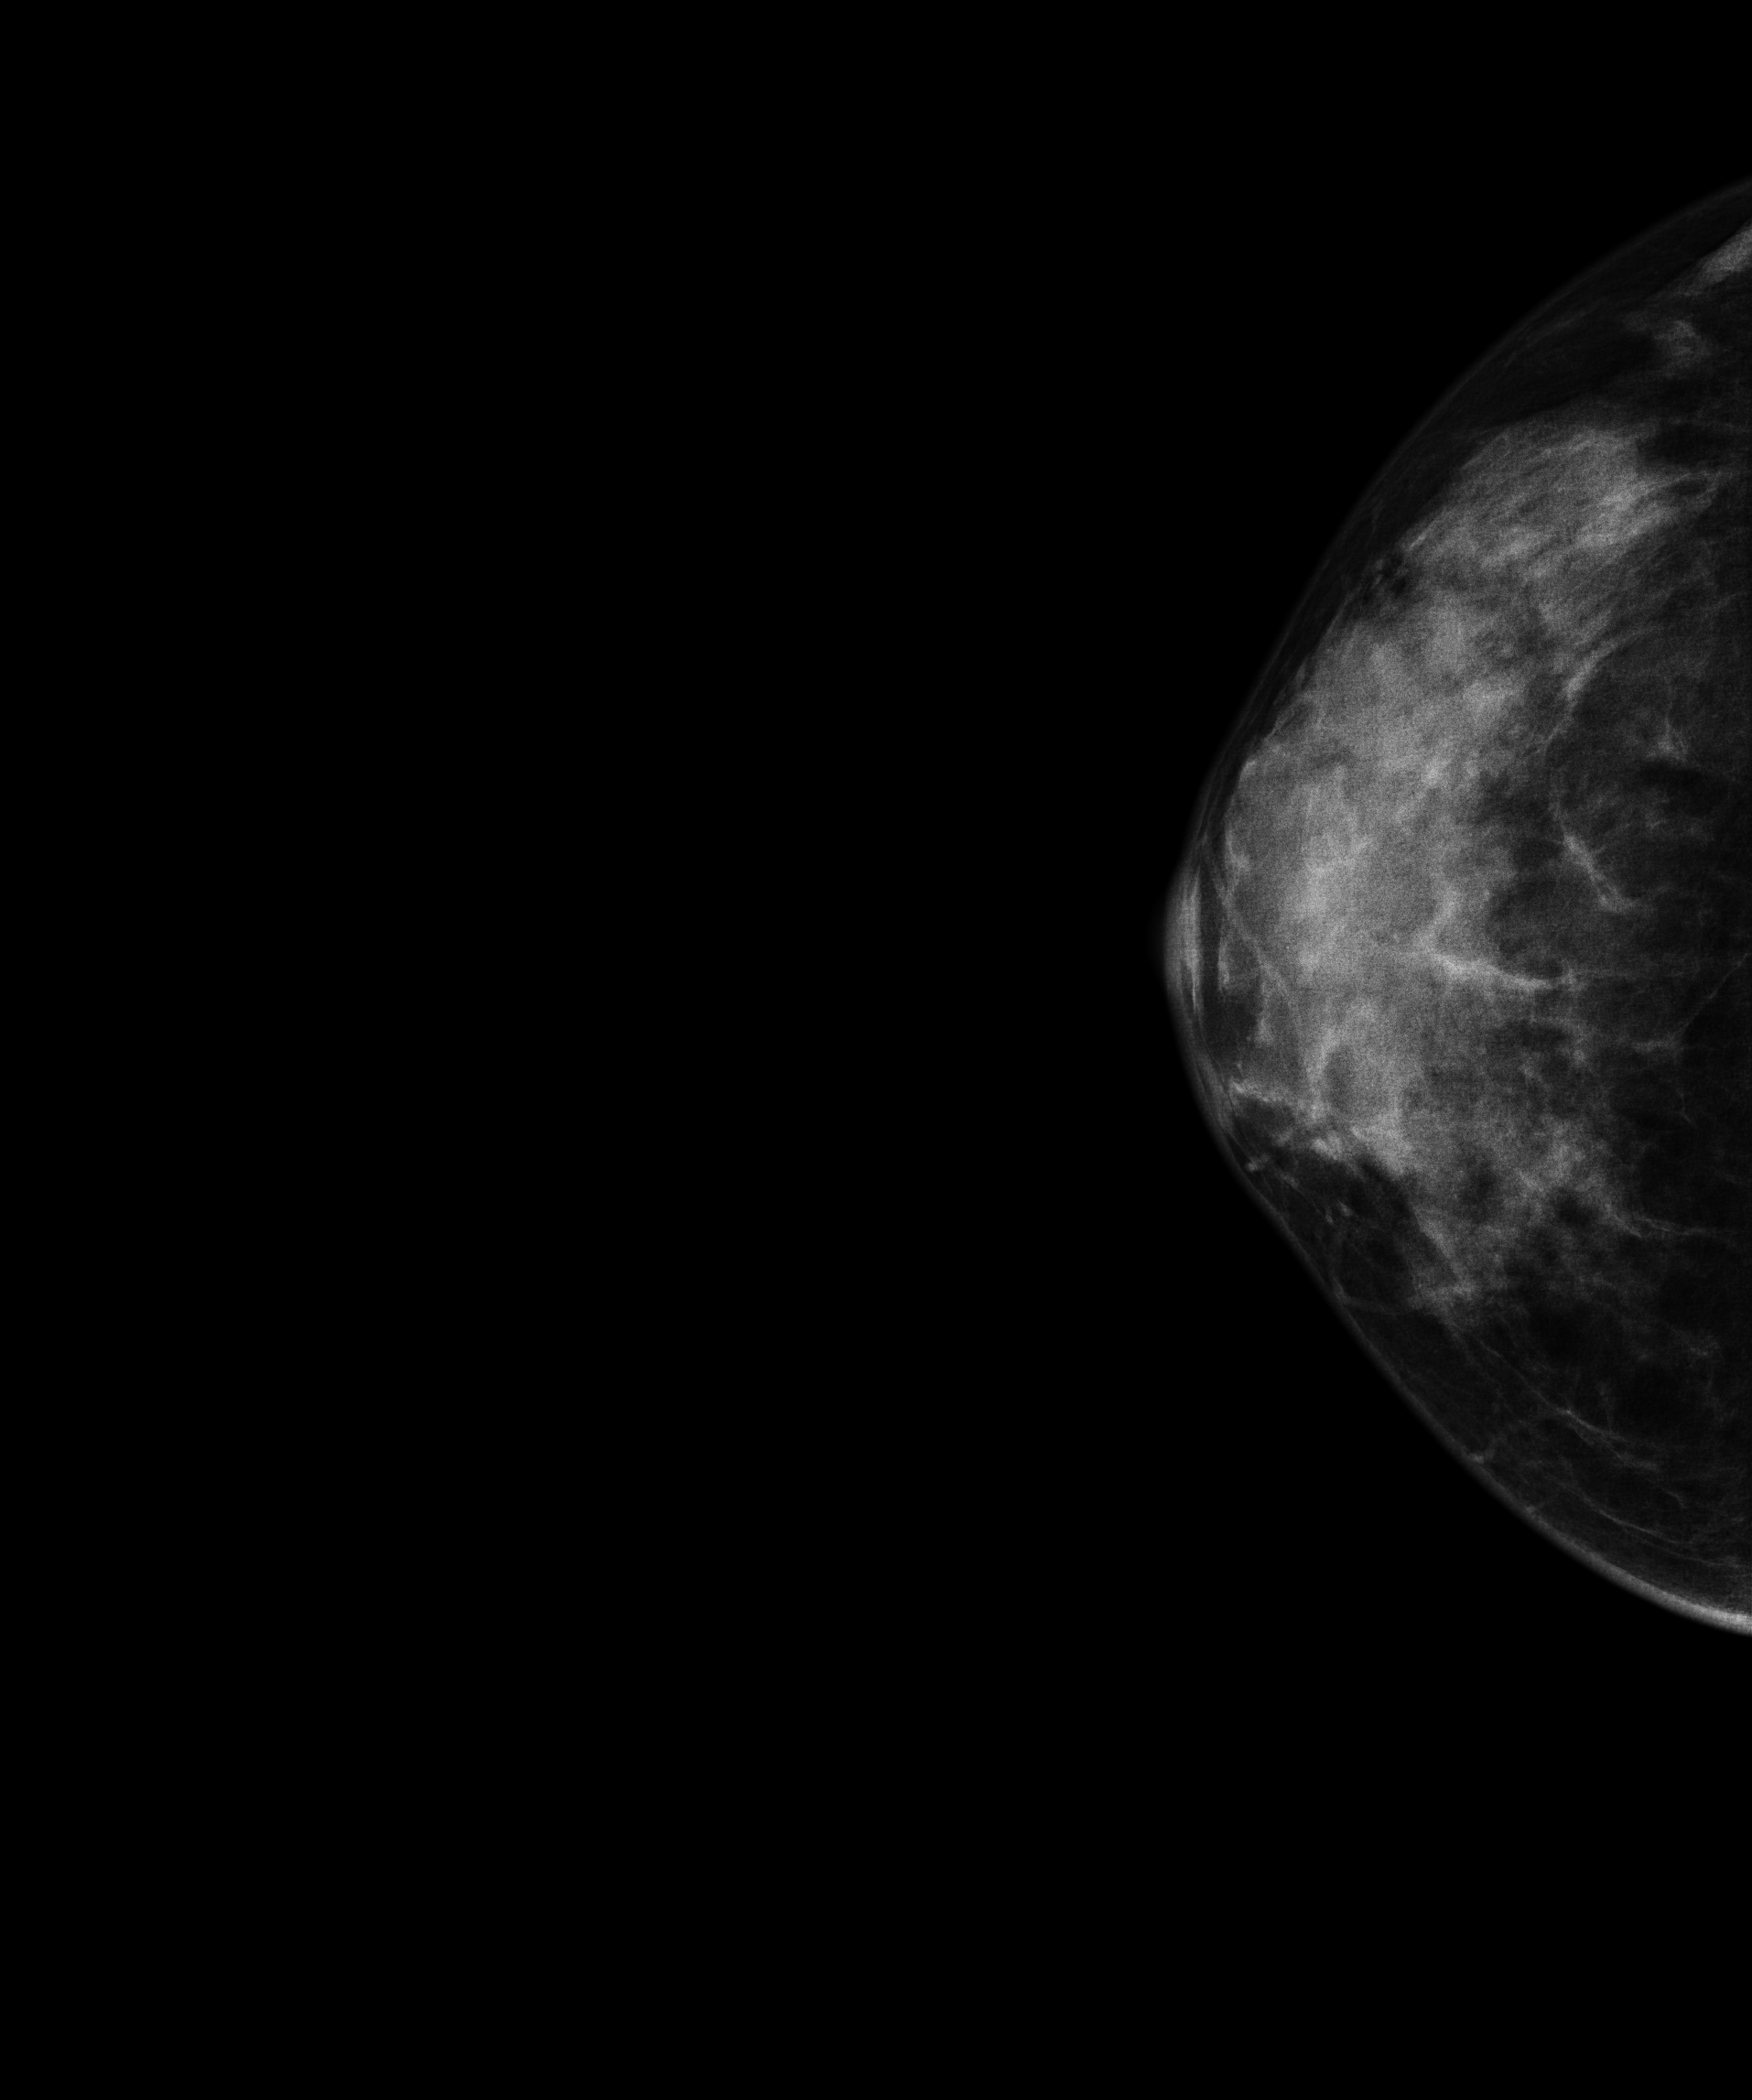
Mammogram, right breast, cranio-caudal view. 43-year-old patient.
Contralateral breast — no documented abnormality on this side.